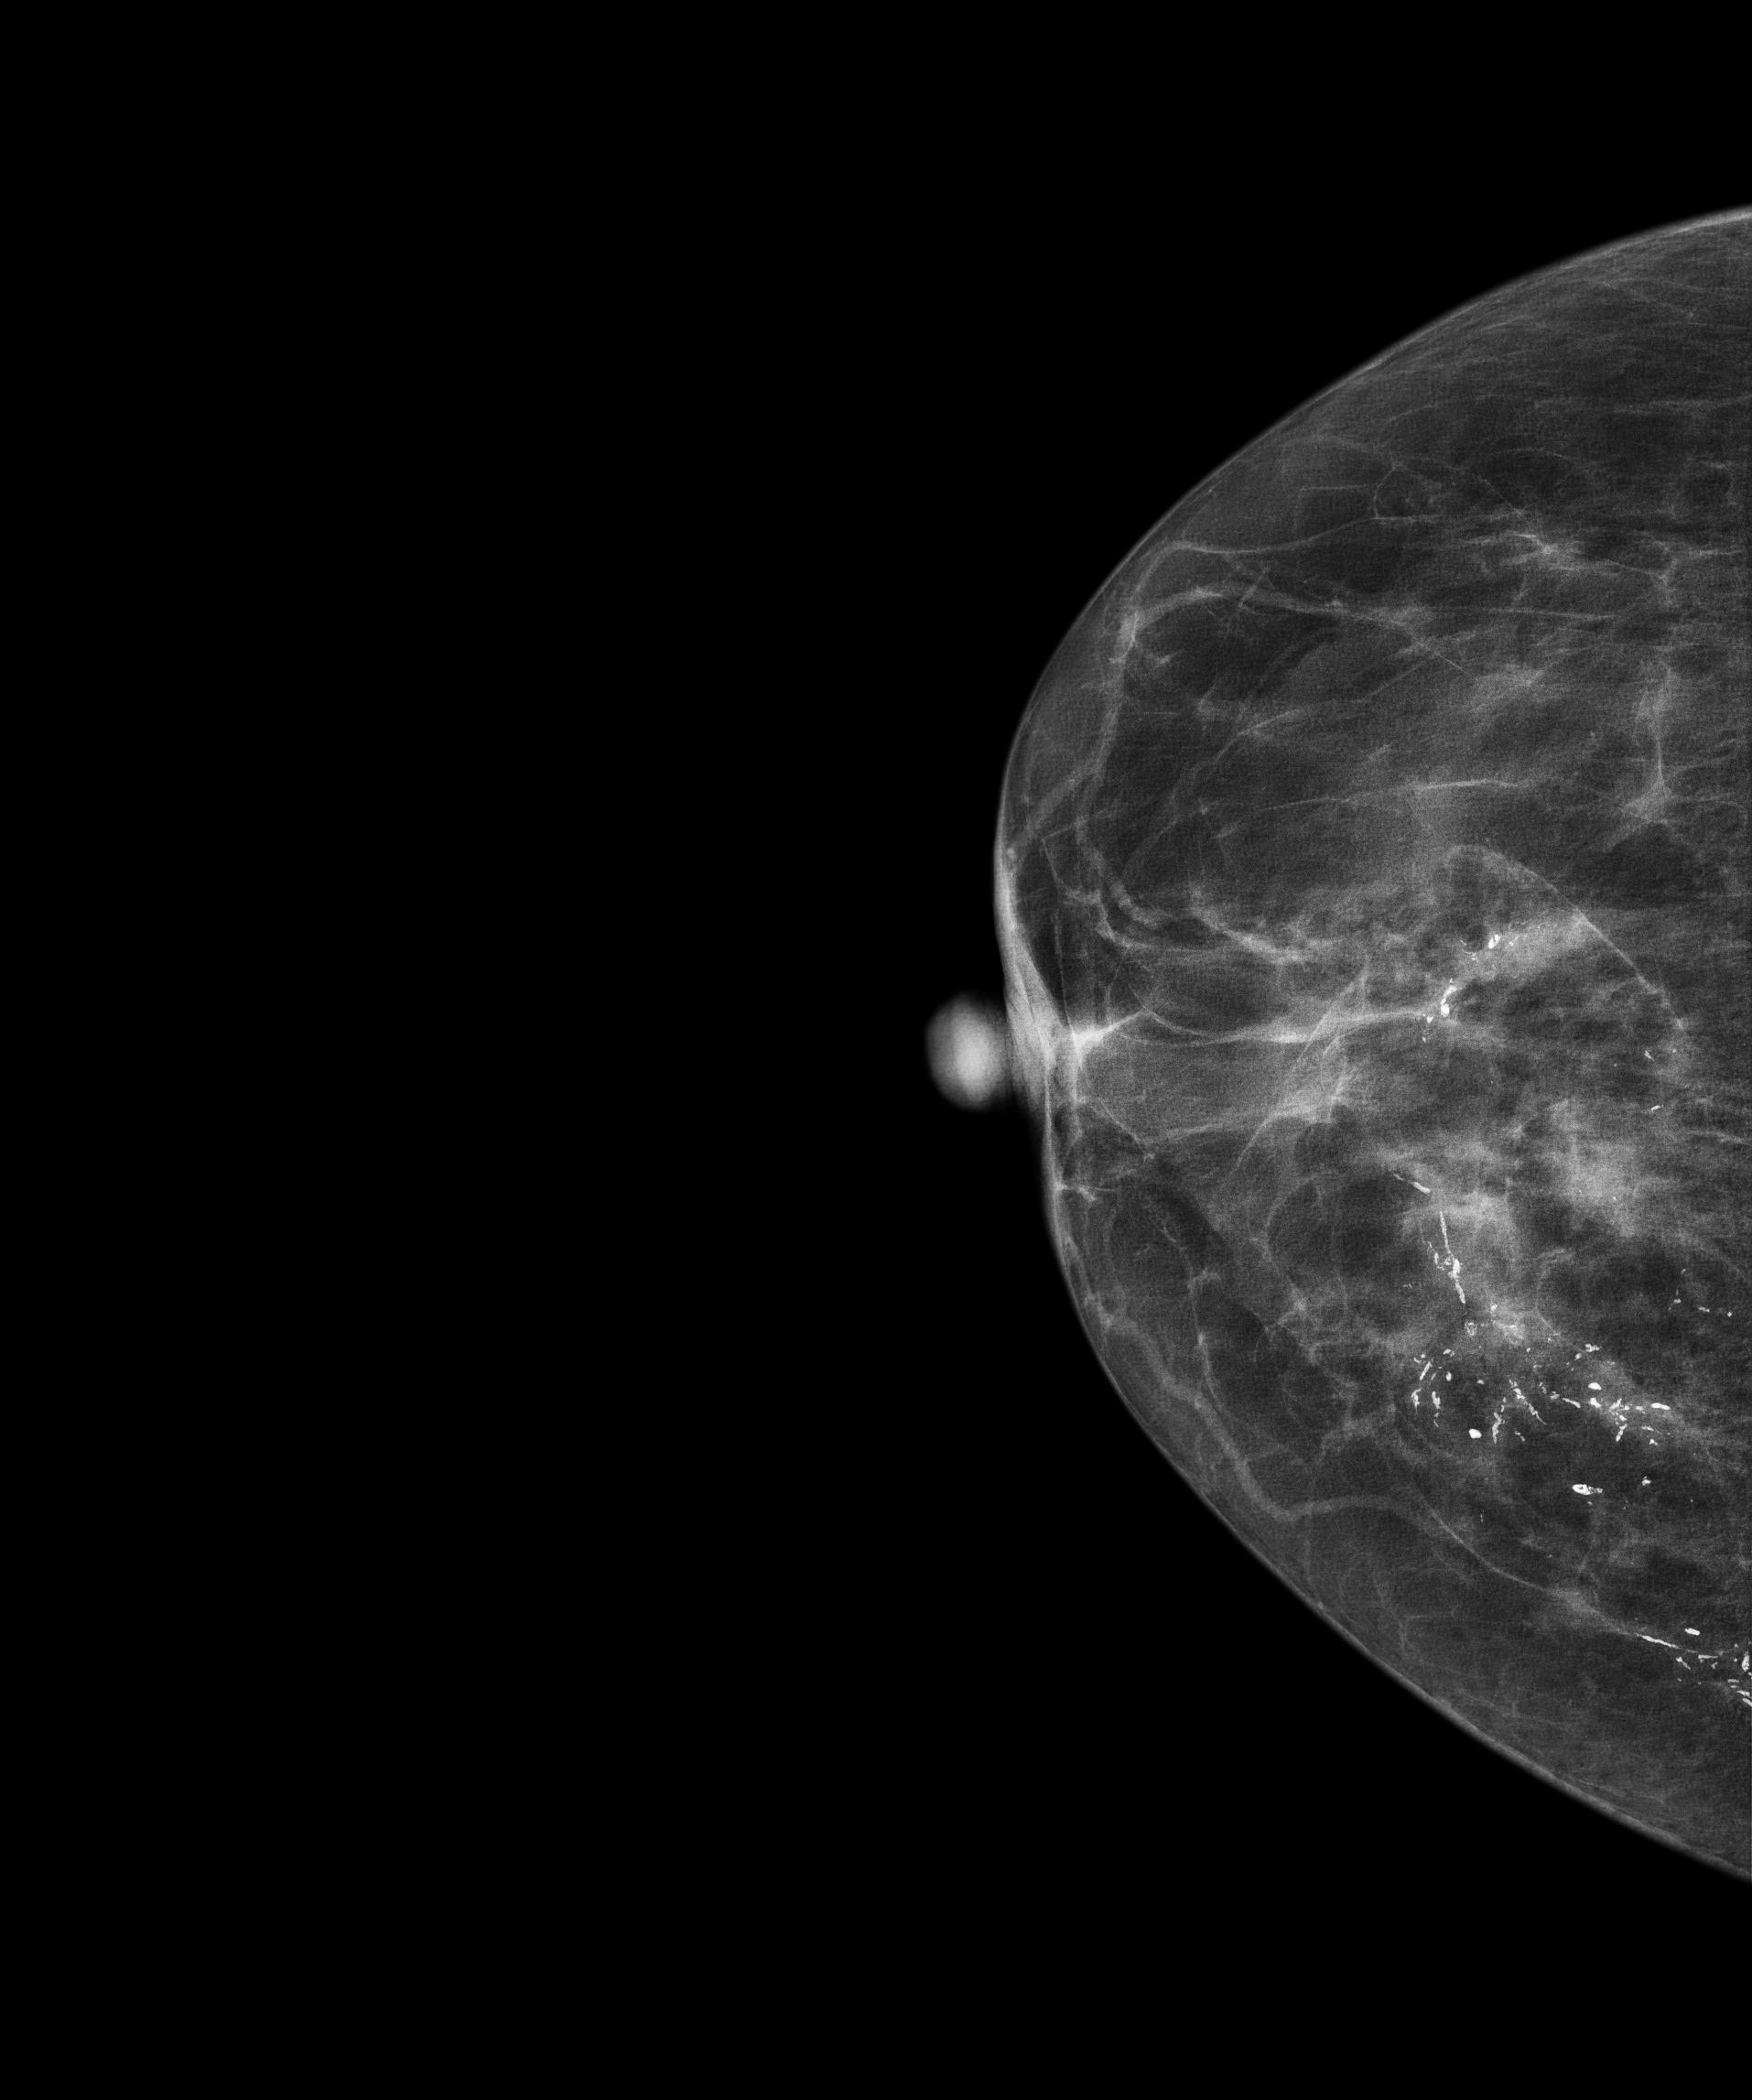
Mammogram, right breast, cranio-caudal view. Patient age 58.
This breast has a mass and calcifications, biopsy-proven malignant.